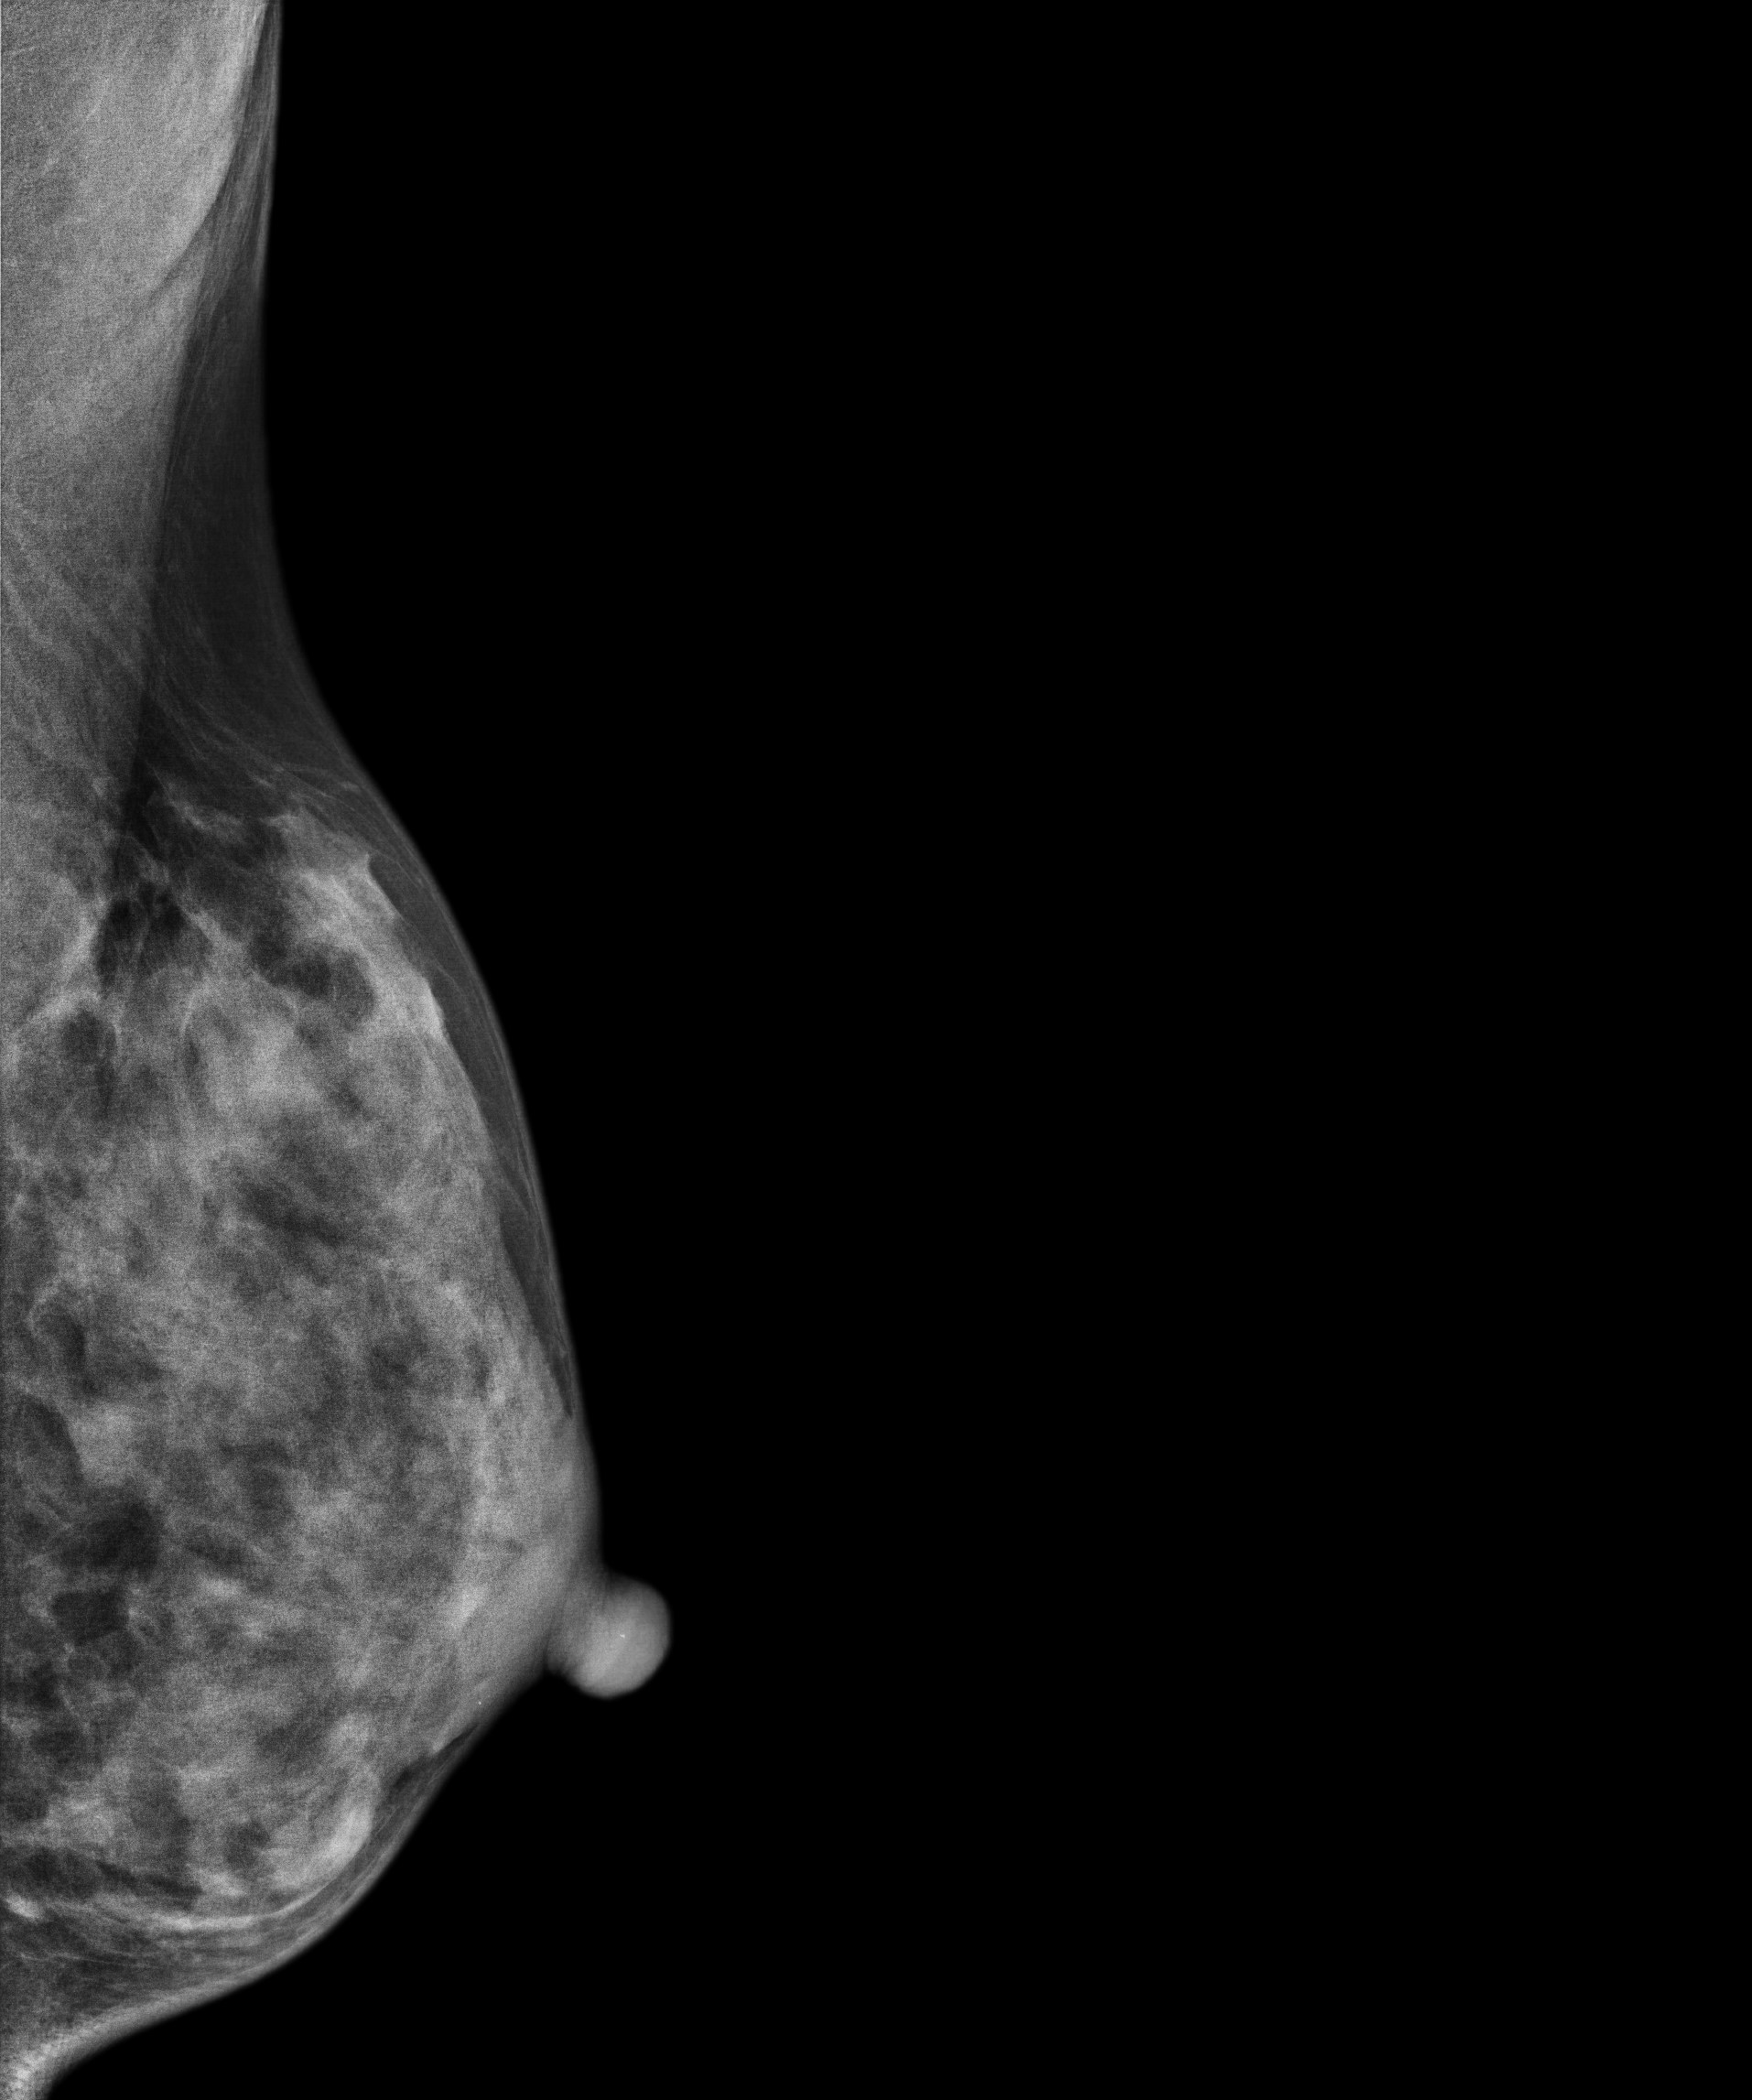
Left-breast mammogram, medio-lateral oblique. 31-year-old patient.
Contralateral breast — no documented abnormality on this side.